Right-breast mammogram, CC. Patient age 39.
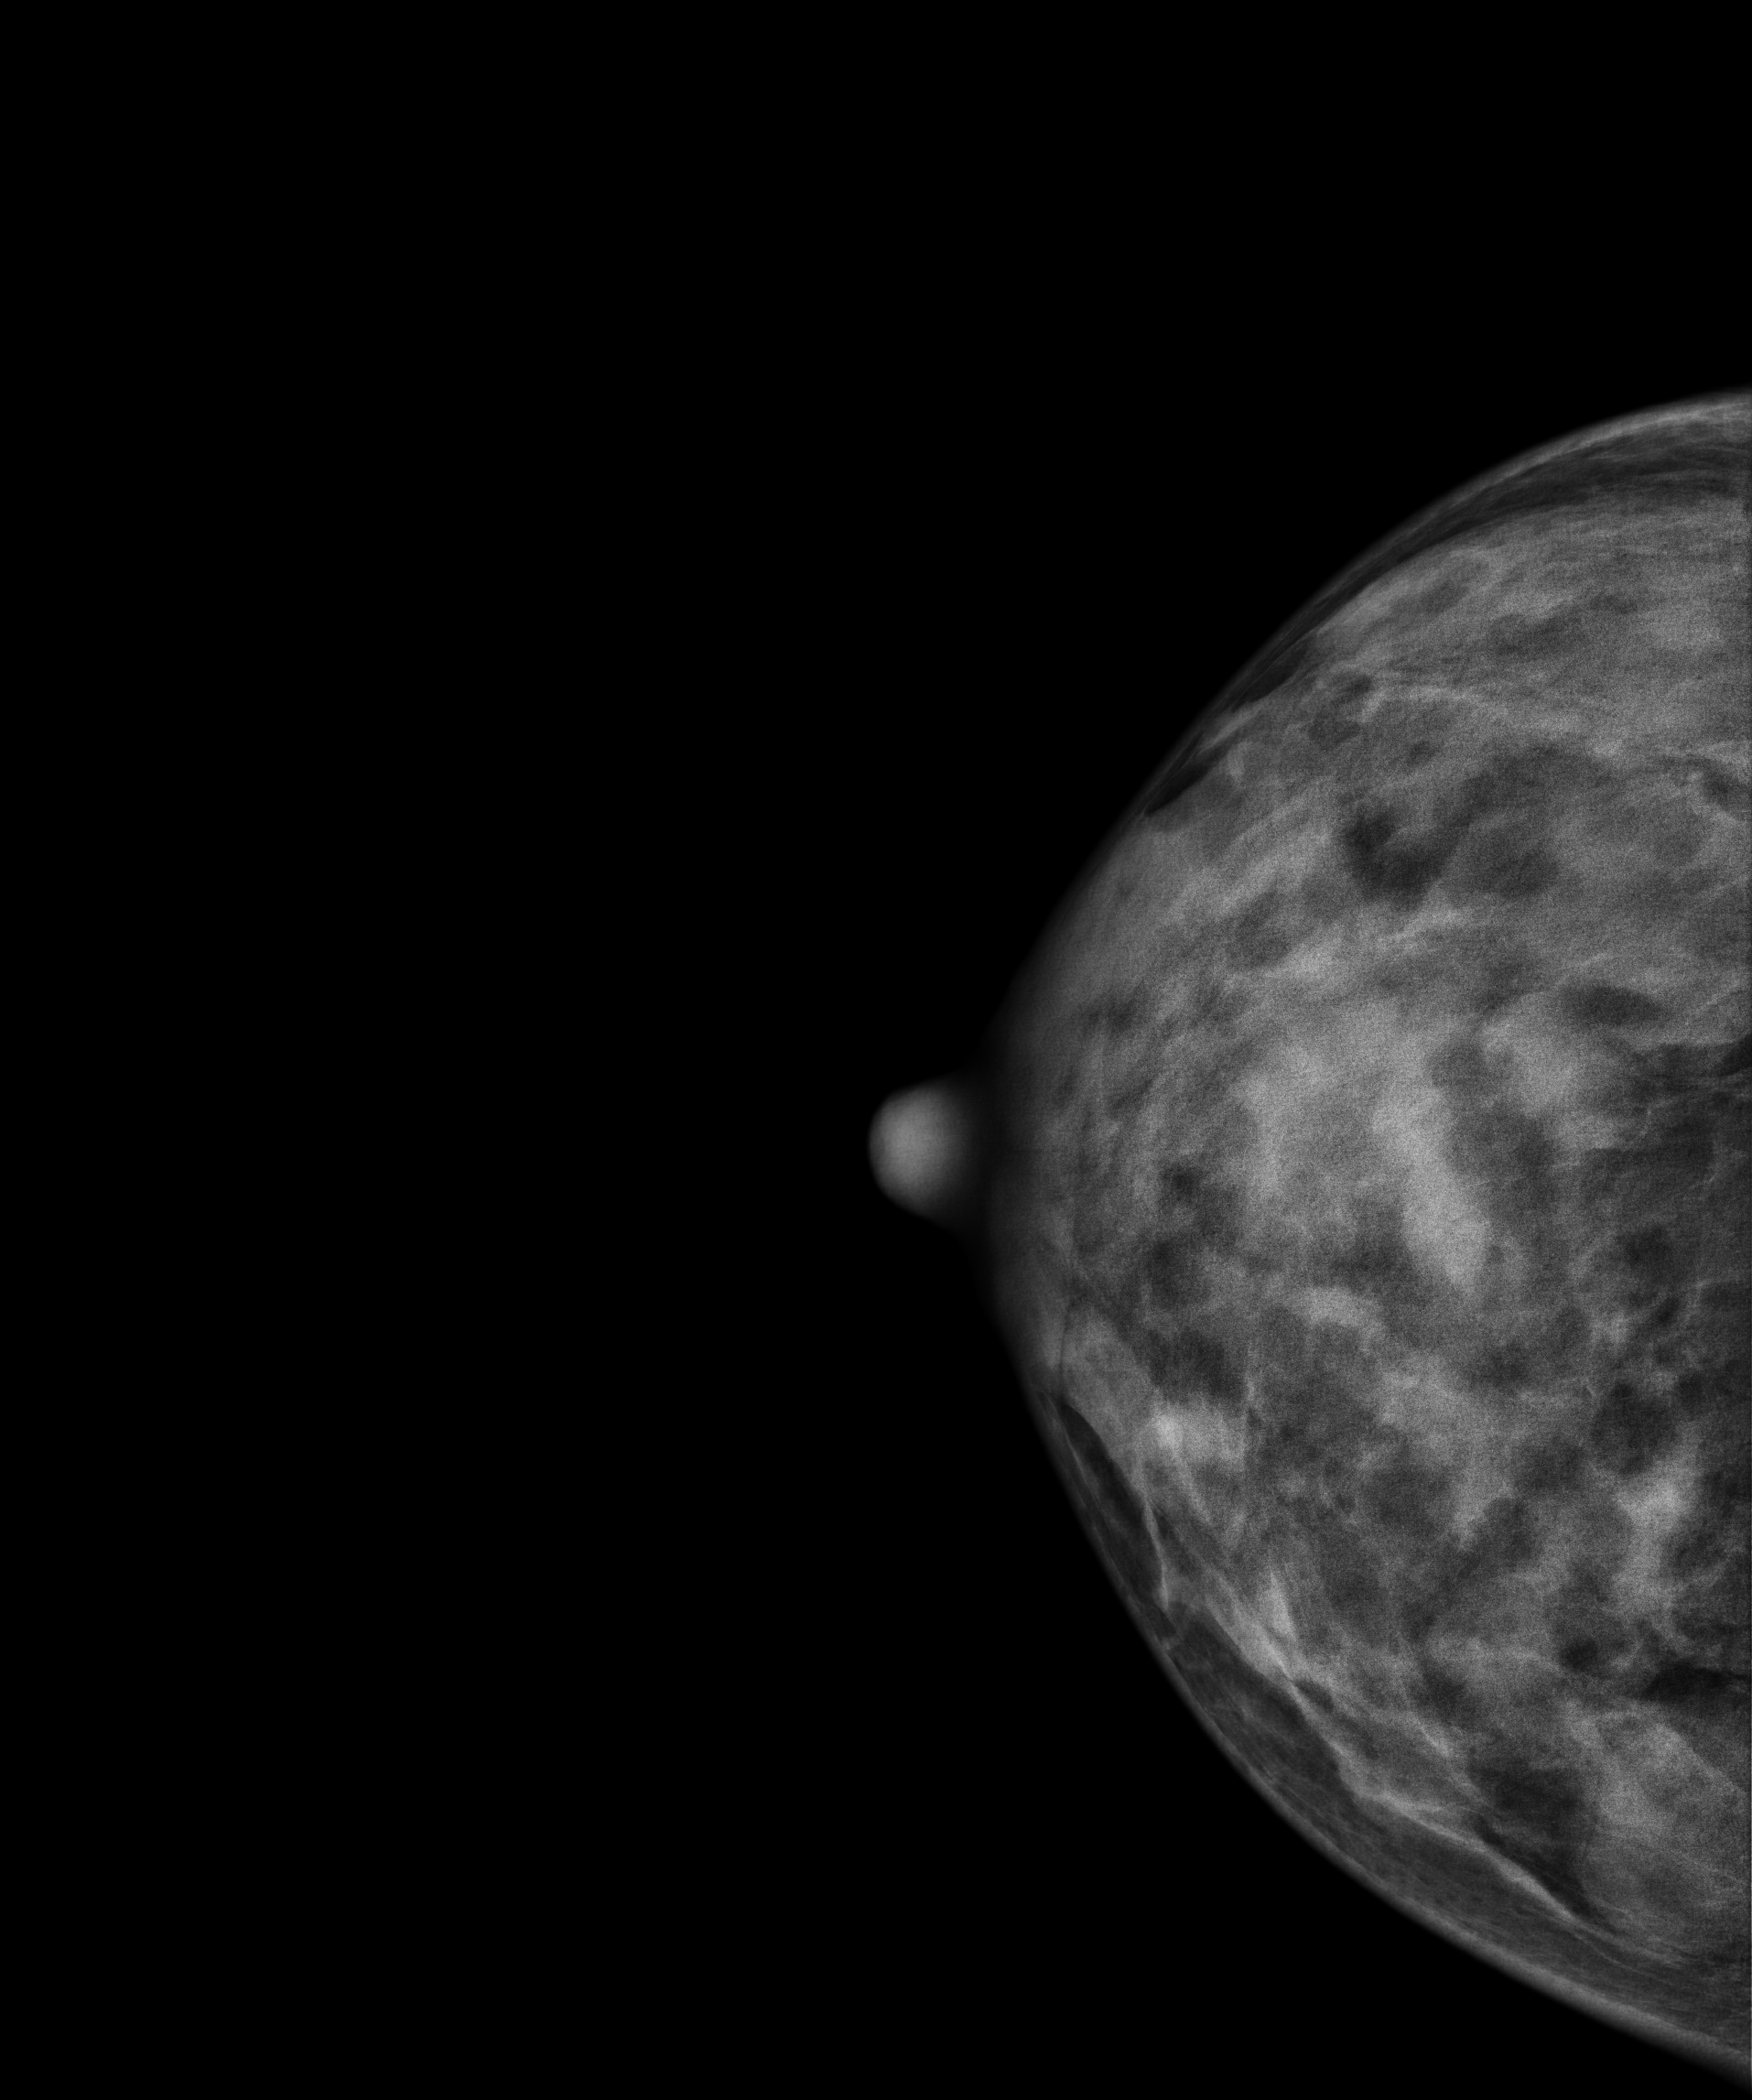
This breast has a mass, pathology-confirmed benign.